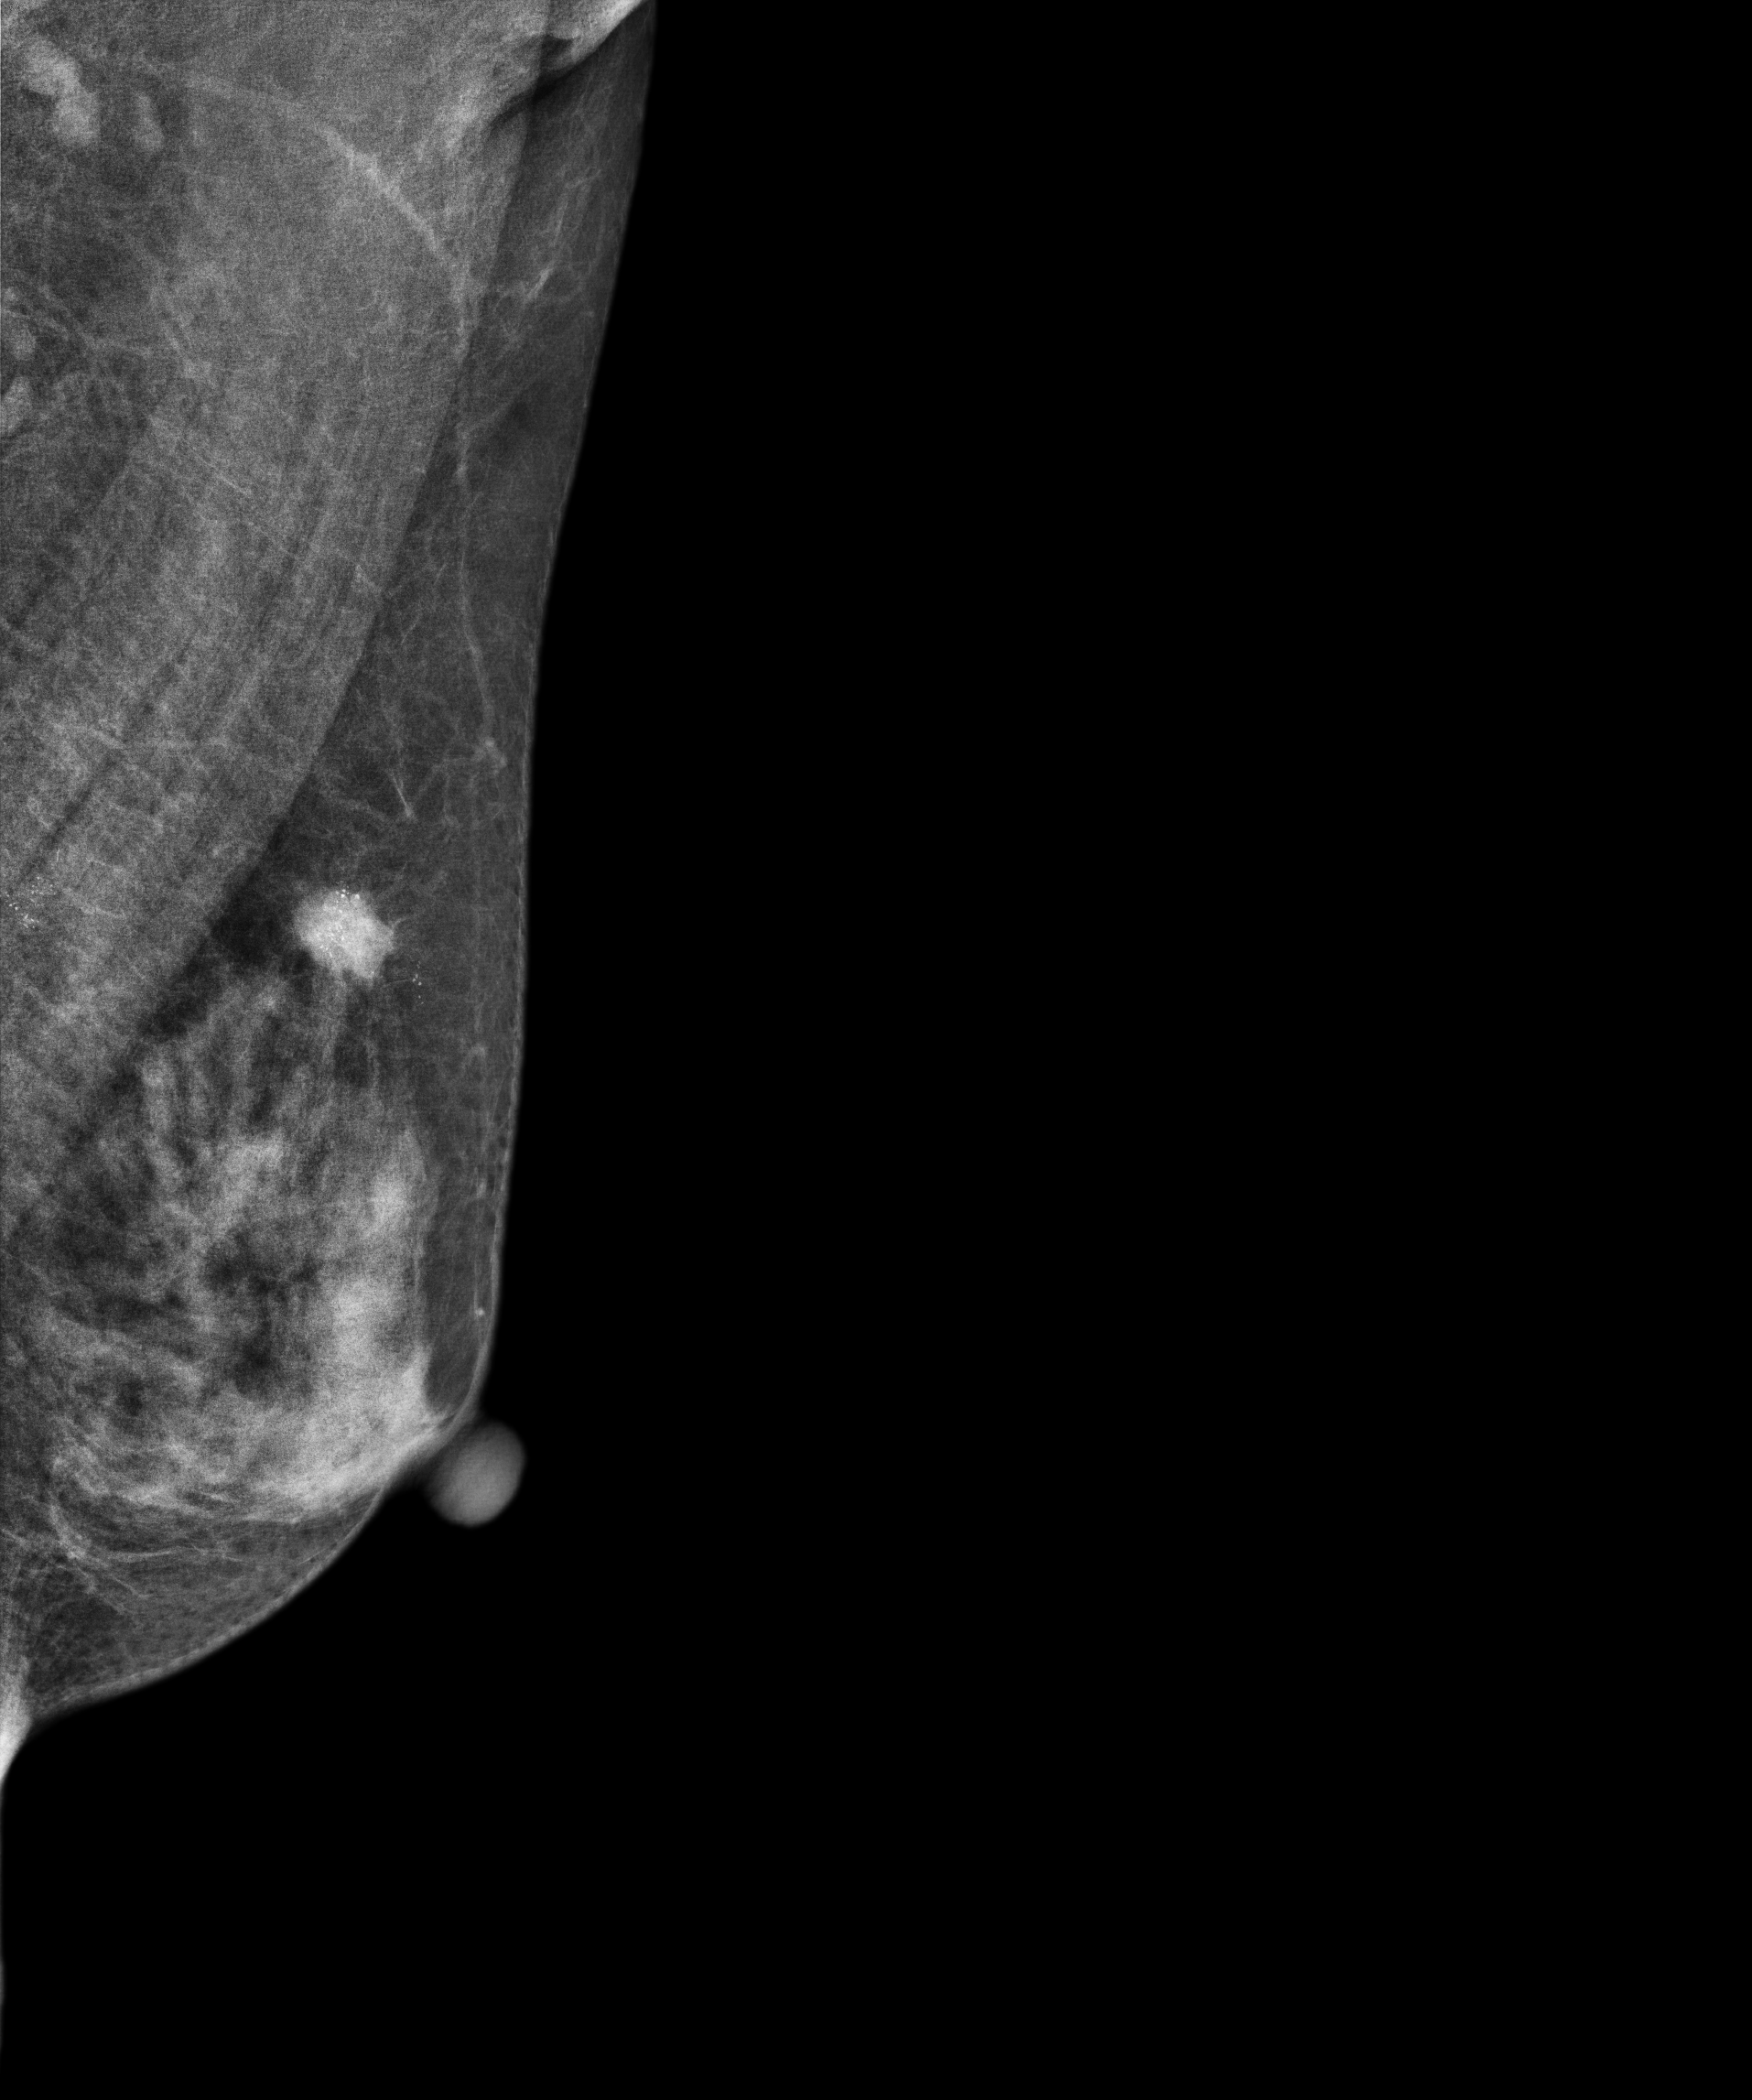
Medio-lateral oblique mammogram of the left breast. 70-year-old patient.
This breast has a mass and calcifications, biopsy-confirmed malignant. Molecular subtype: luminal B.